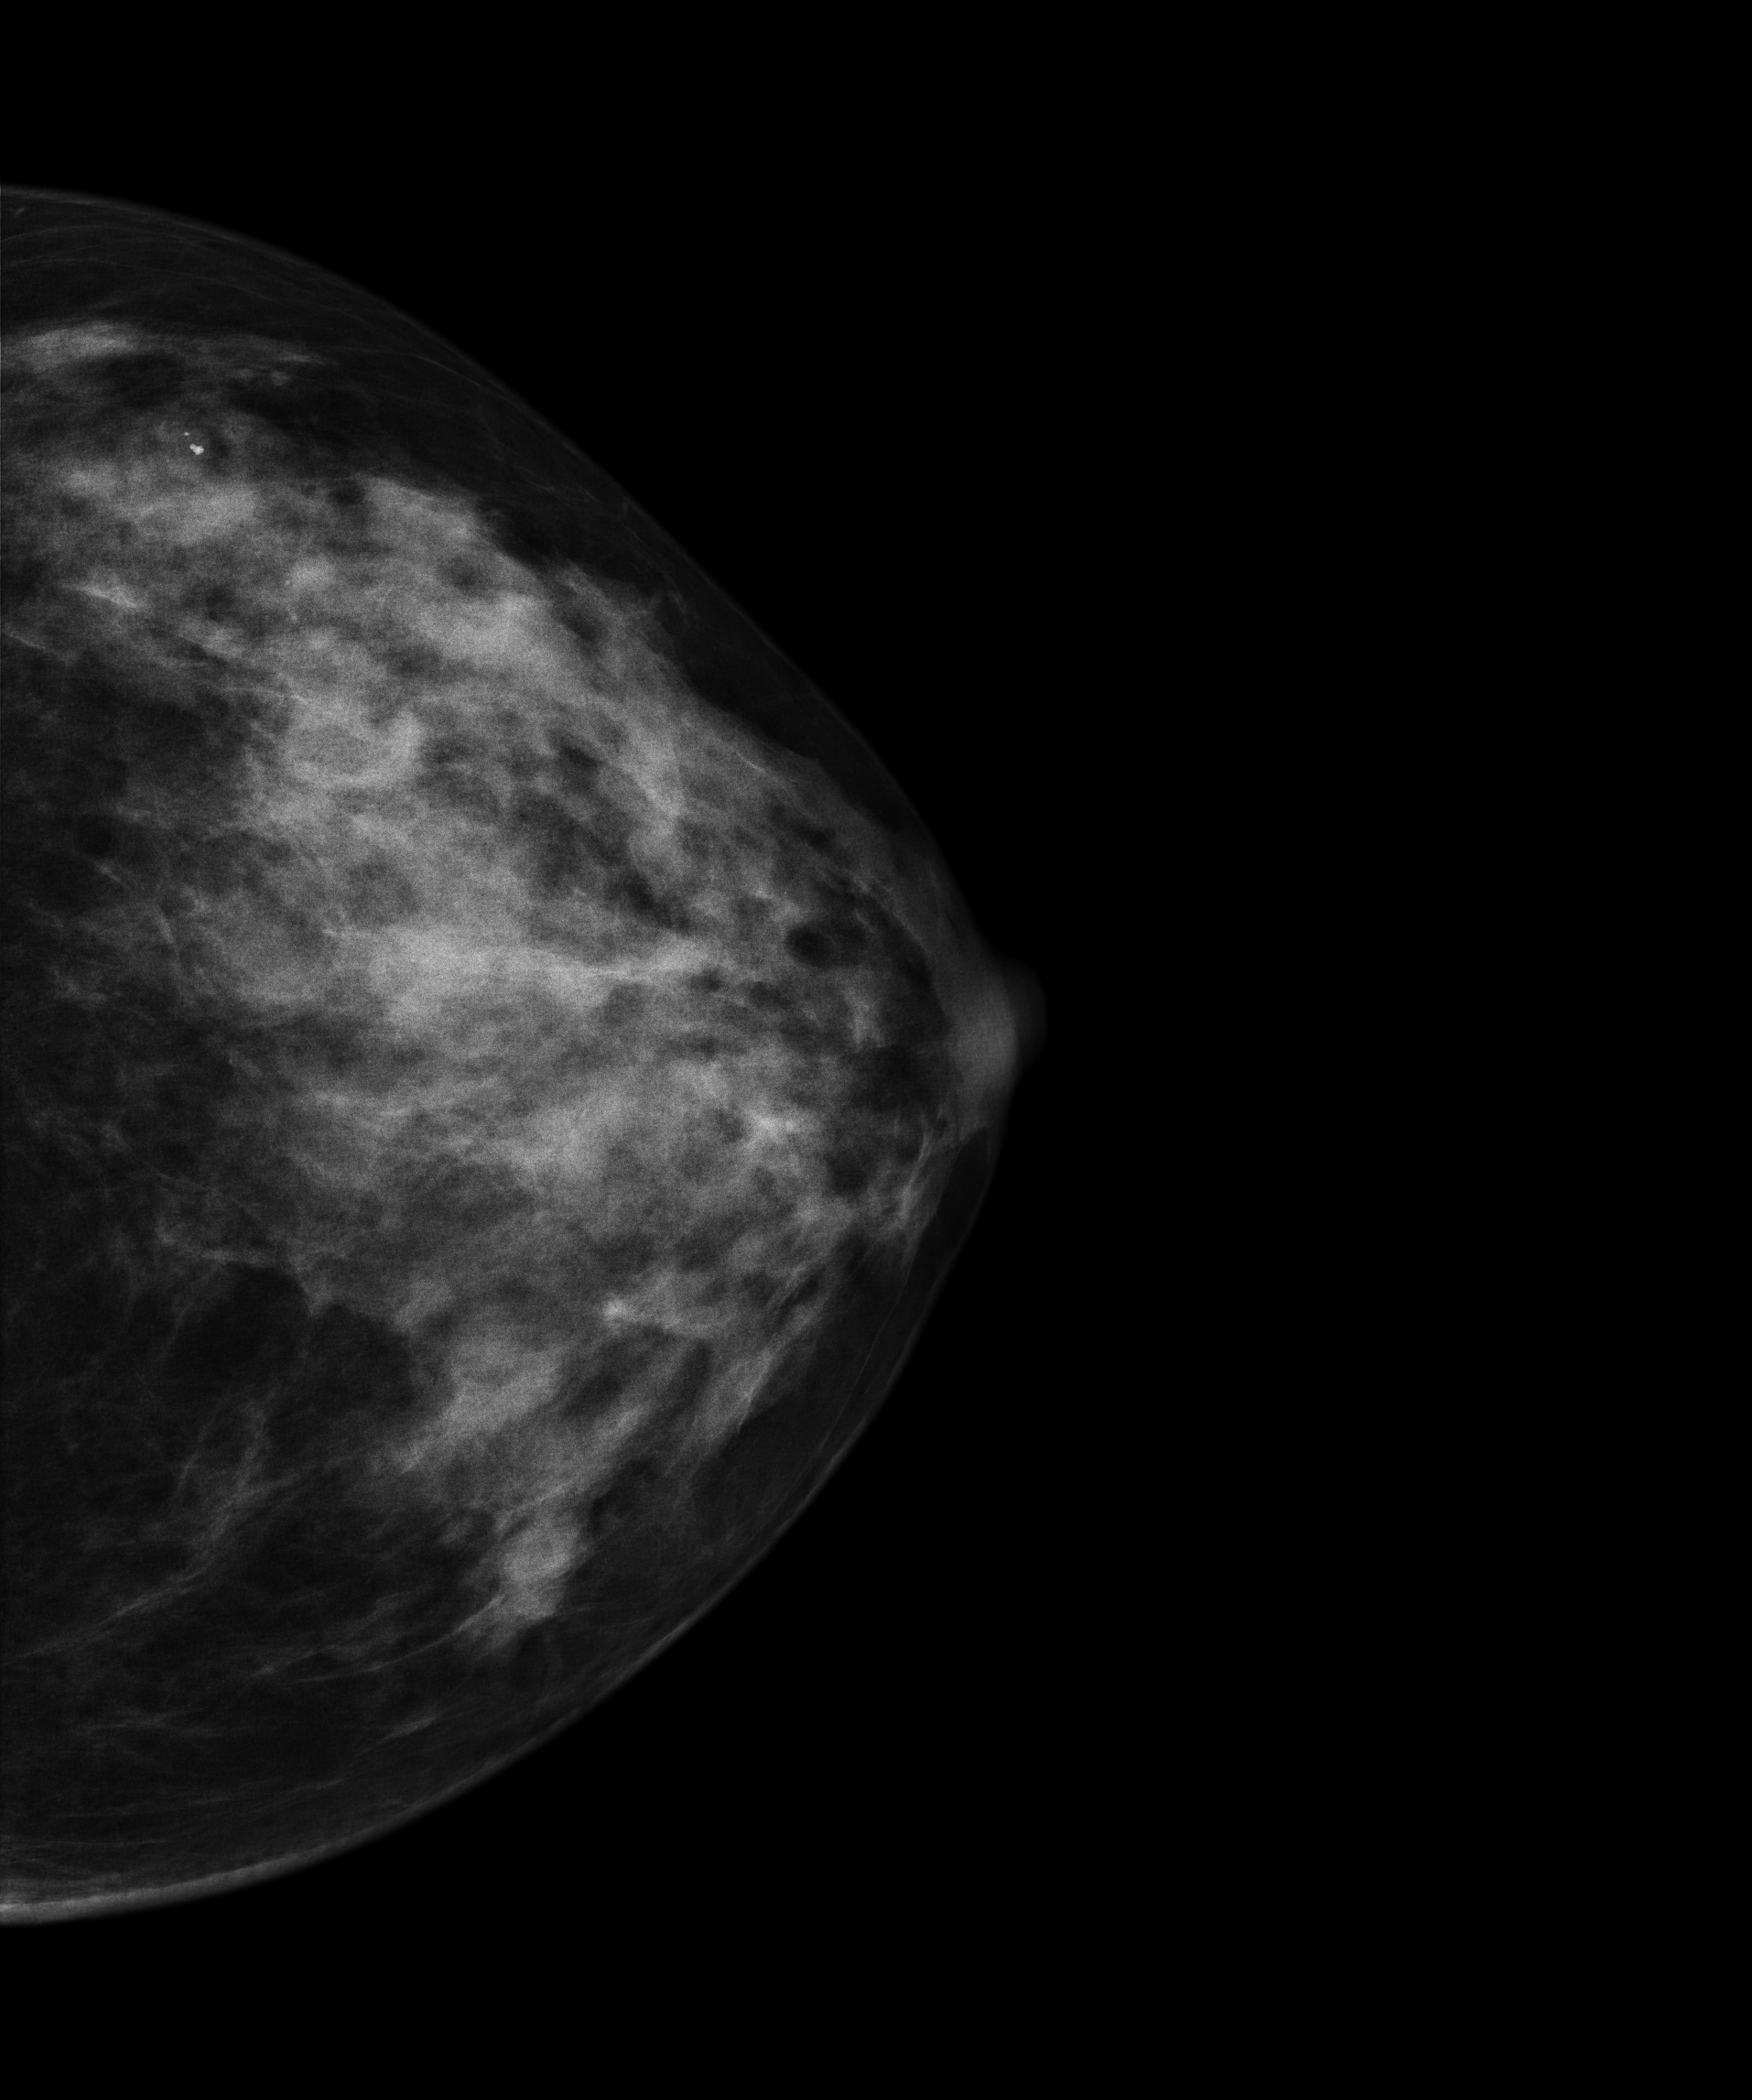
Mammogram, left breast, CC view. 49 y/o patient.
Contralateral breast — no documented abnormality on this side.